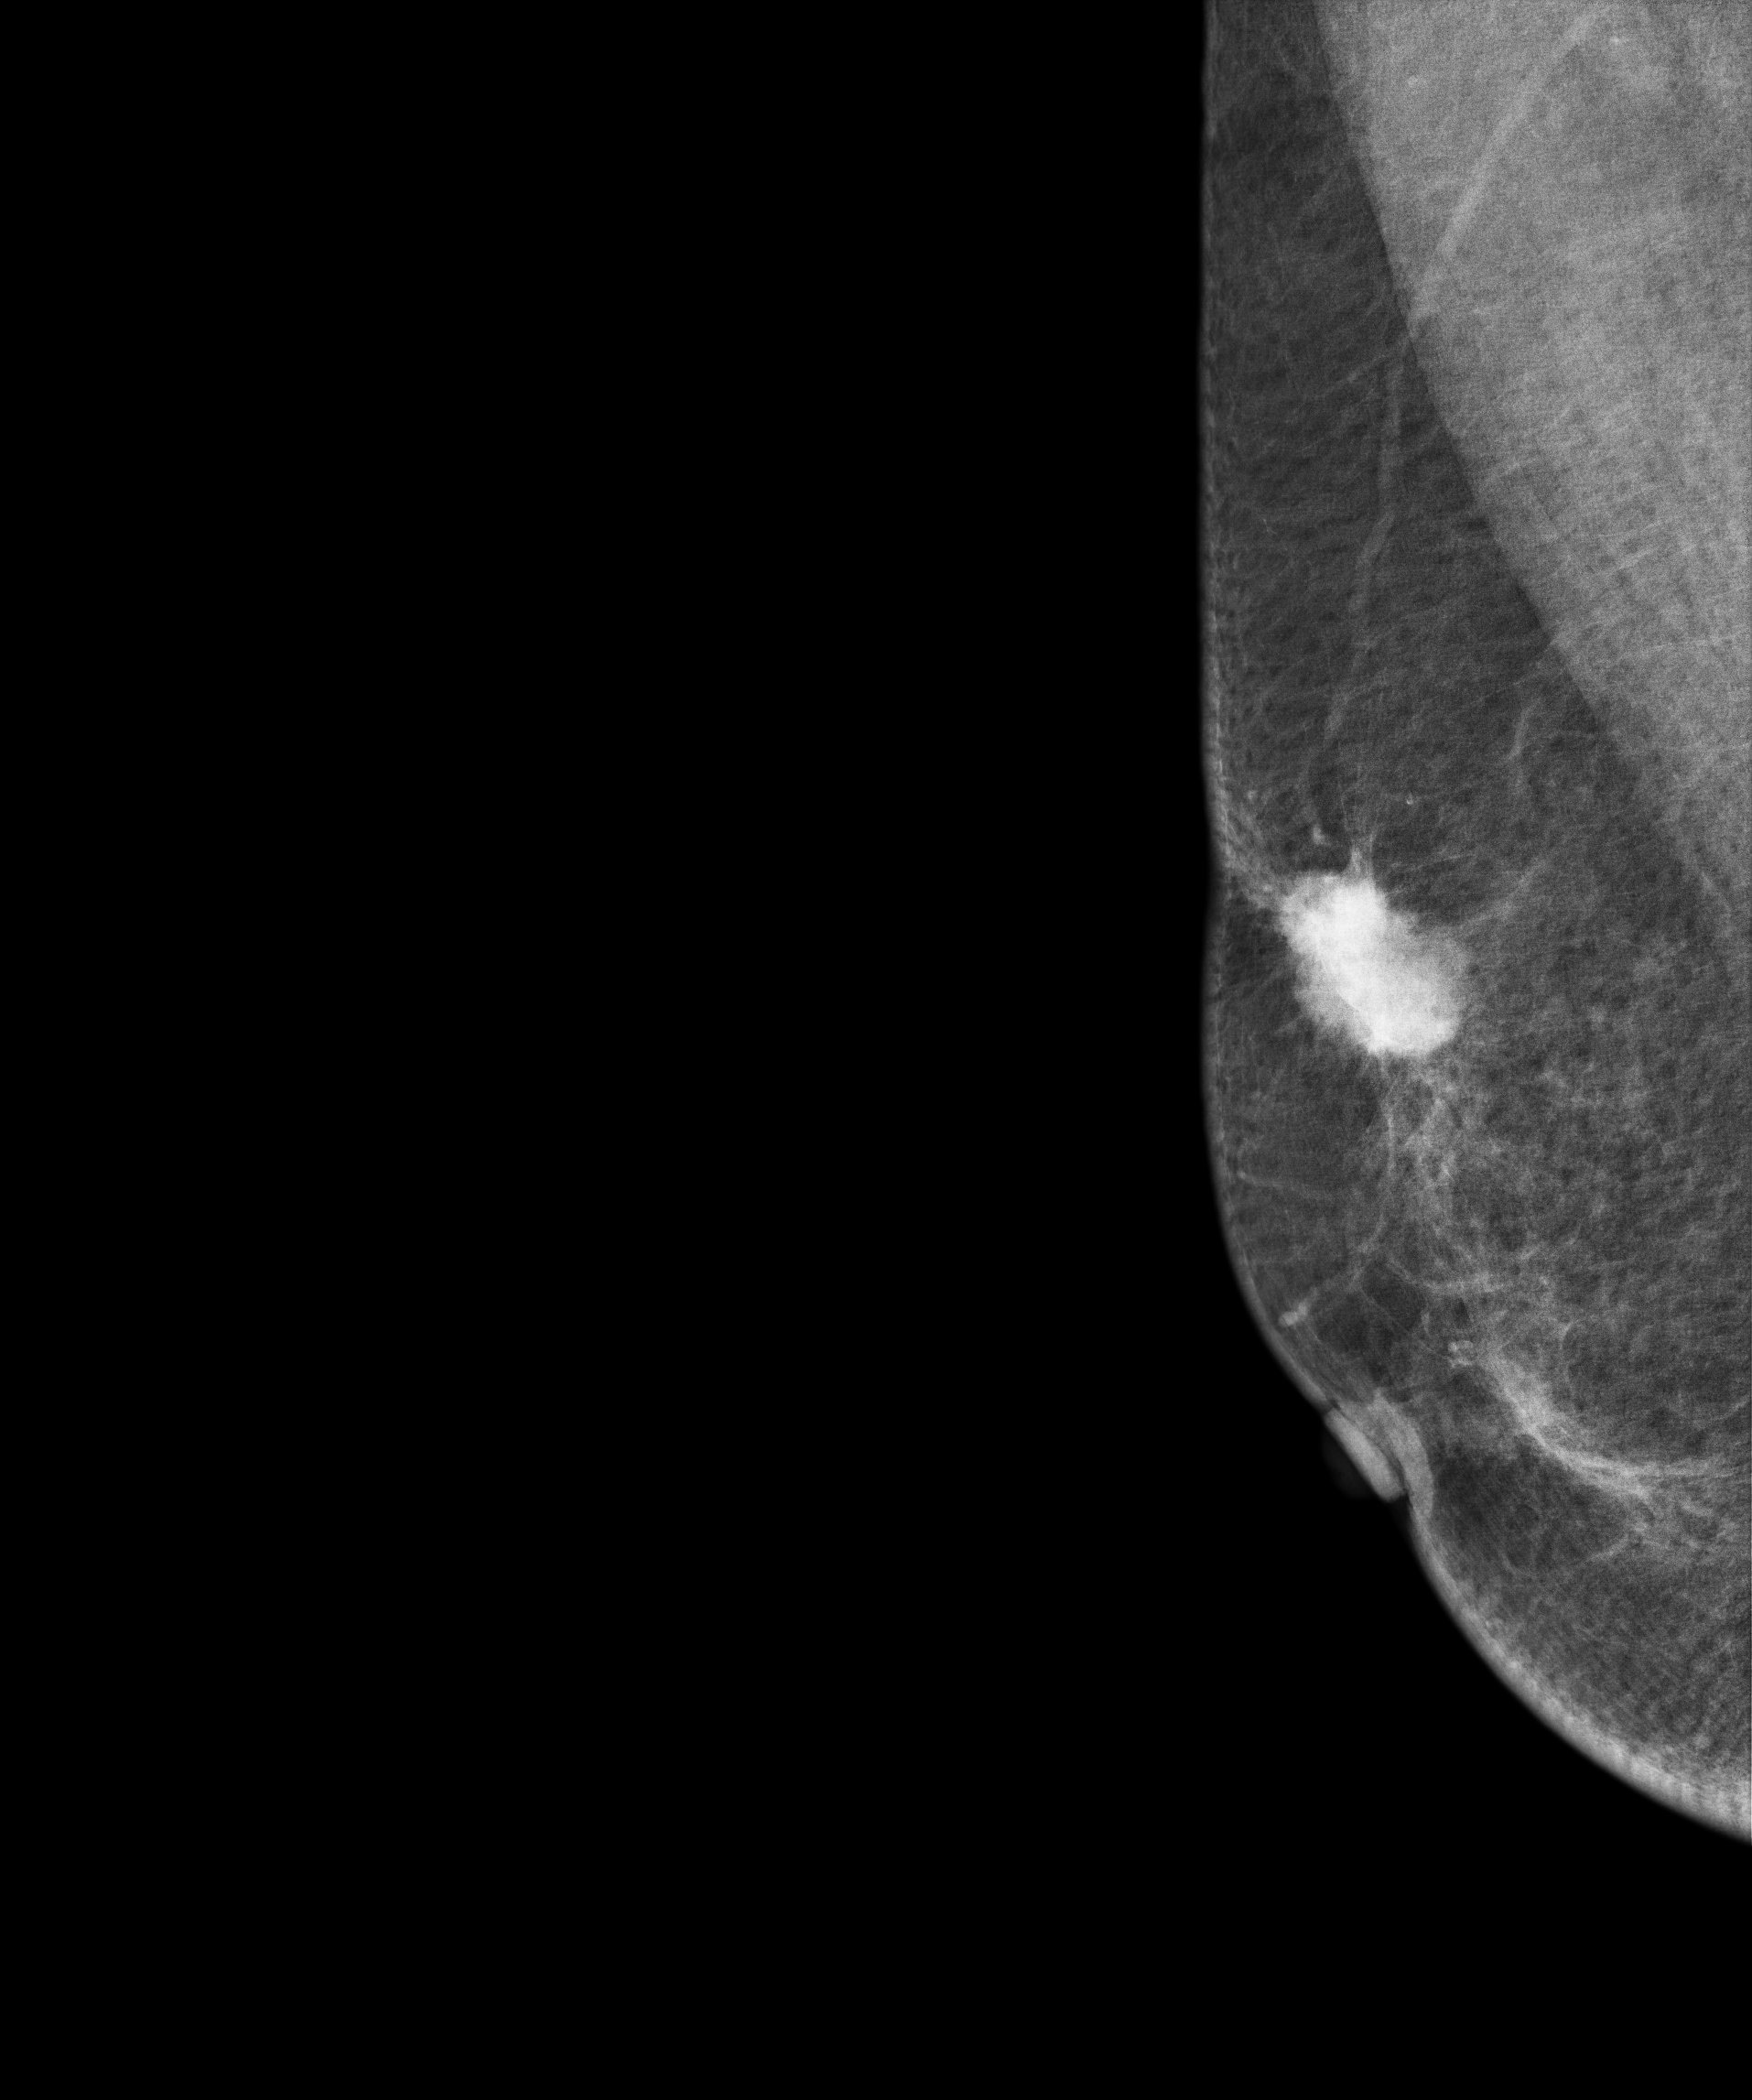
MLO mammogram of the right breast. 78-year-old patient.
This breast has a mass, biopsy-proven malignant. Molecular subtype: luminal B.